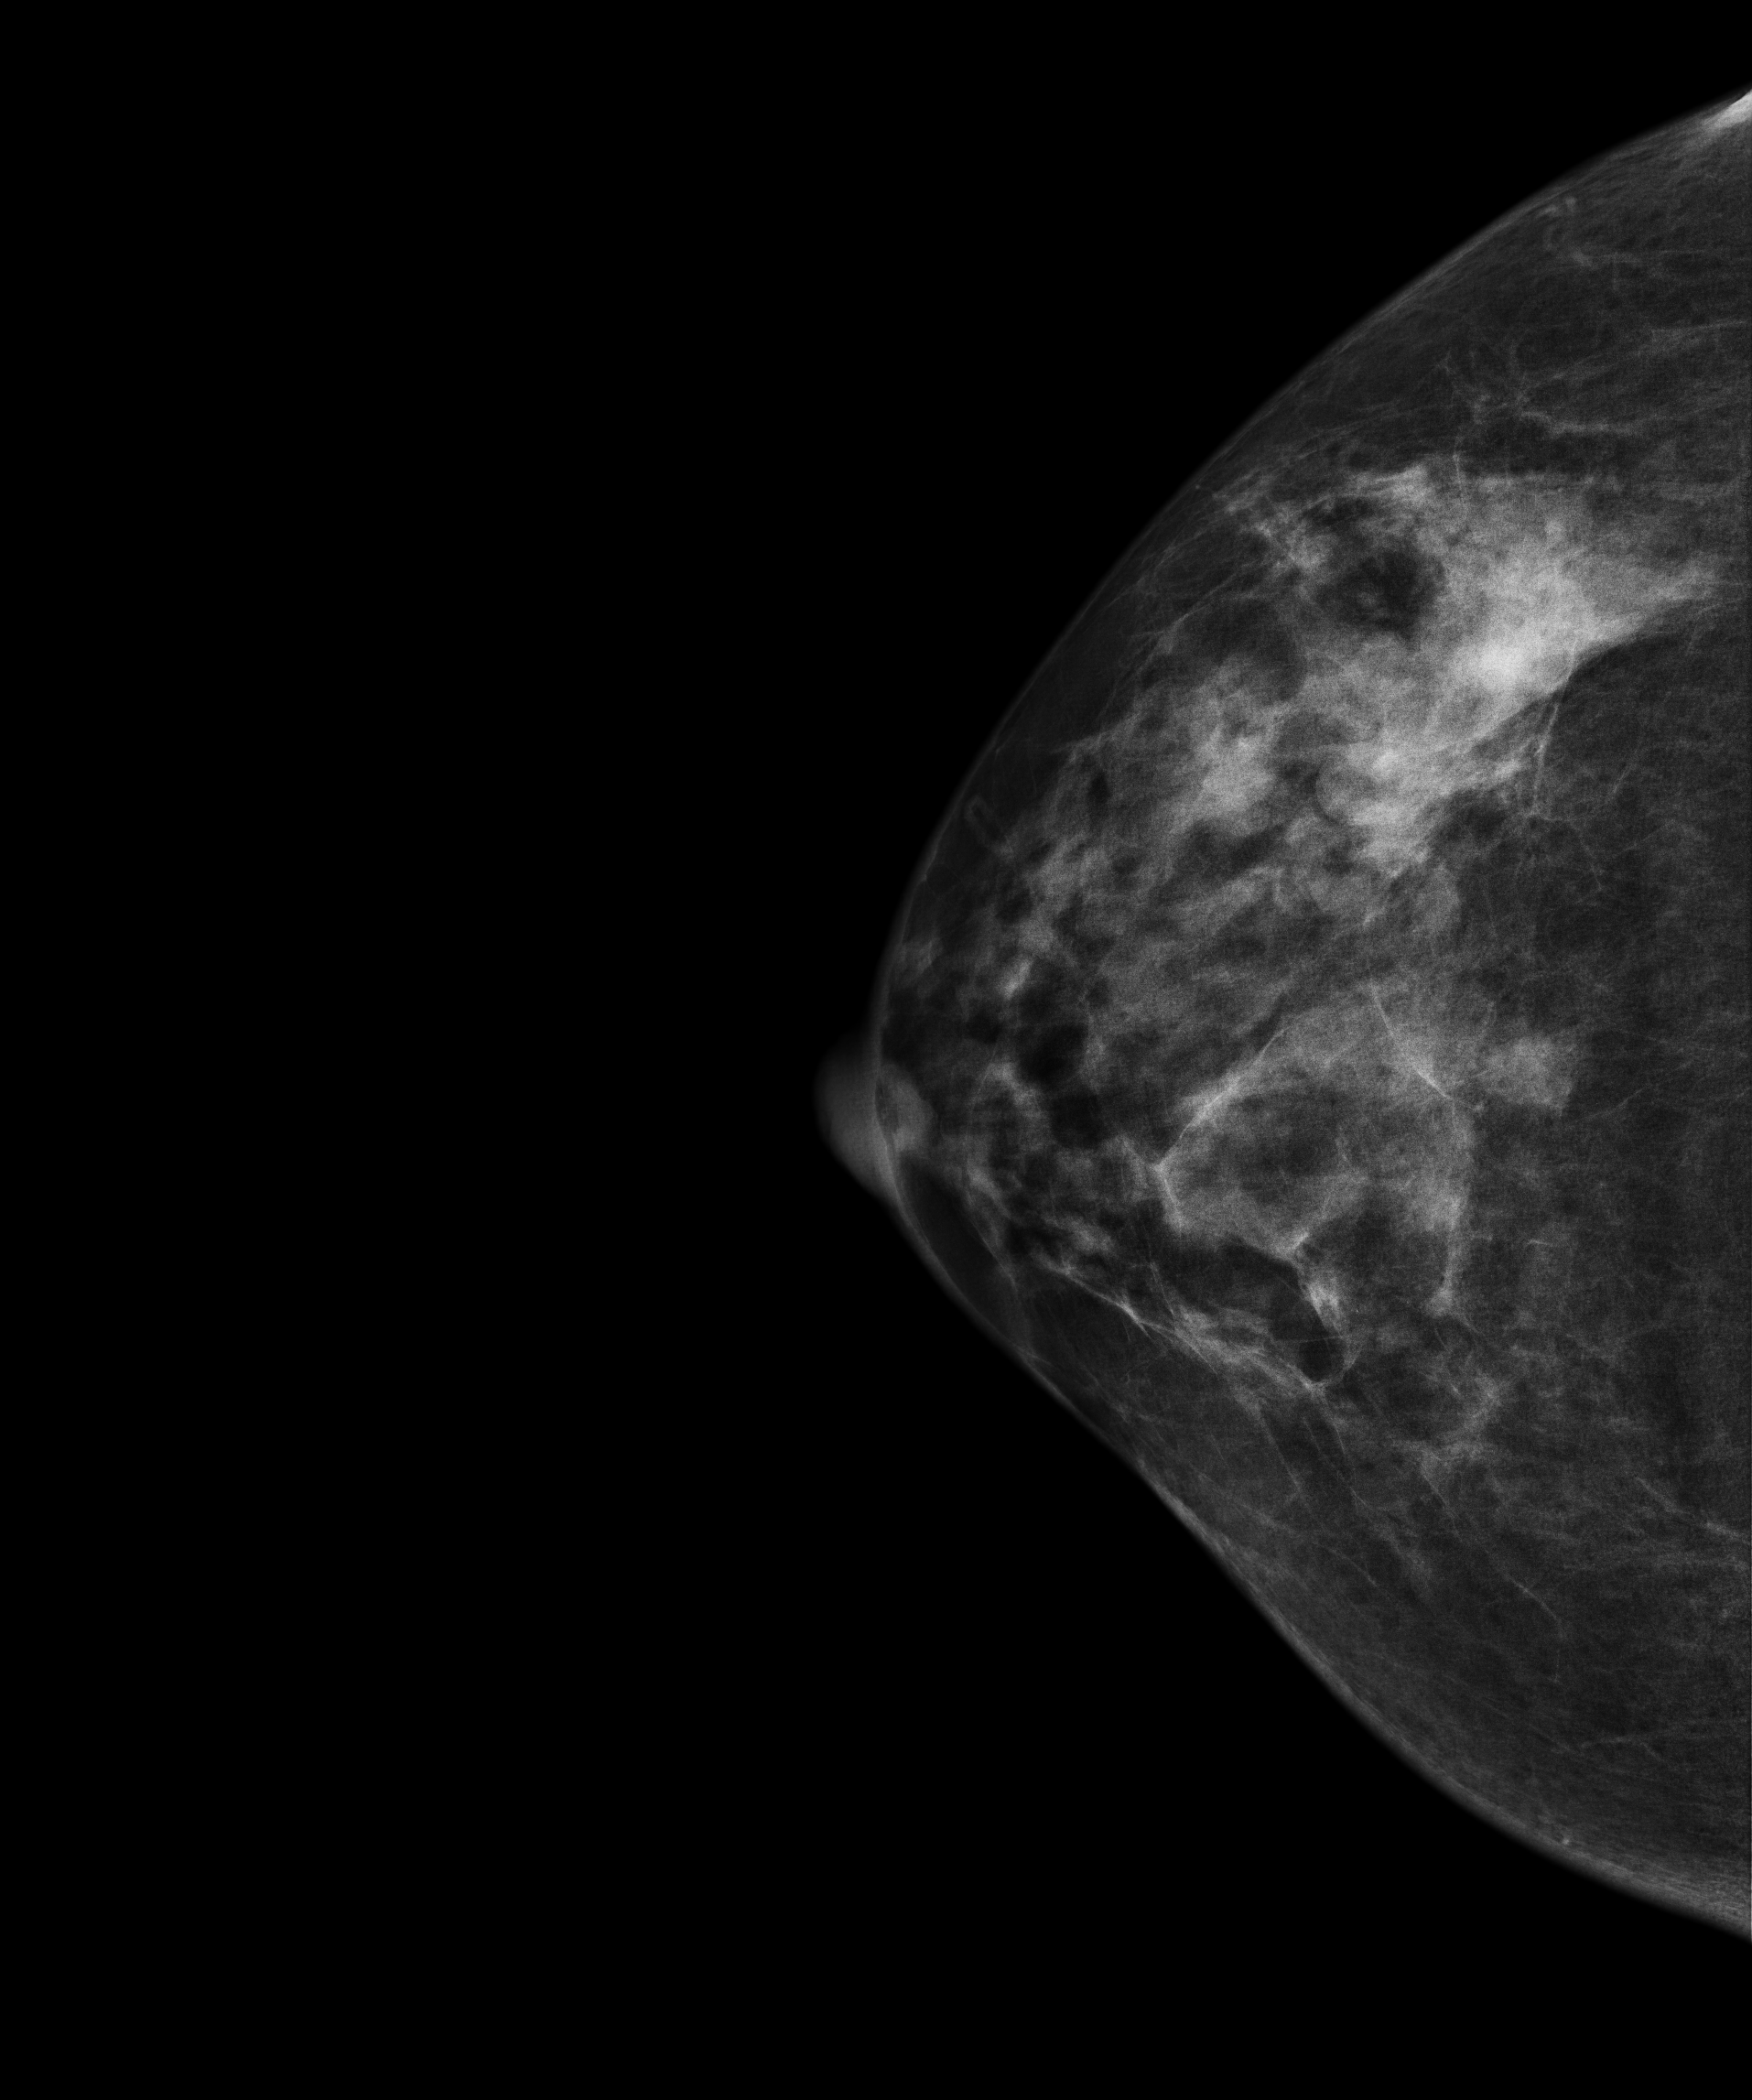
Mammogram — right CC. 64-year-old patient.
This breast has a mass, biopsy-confirmed malignant. Molecular subtype: luminal B.